Digital mammography. Right breast, CC projection. Patient age 43.
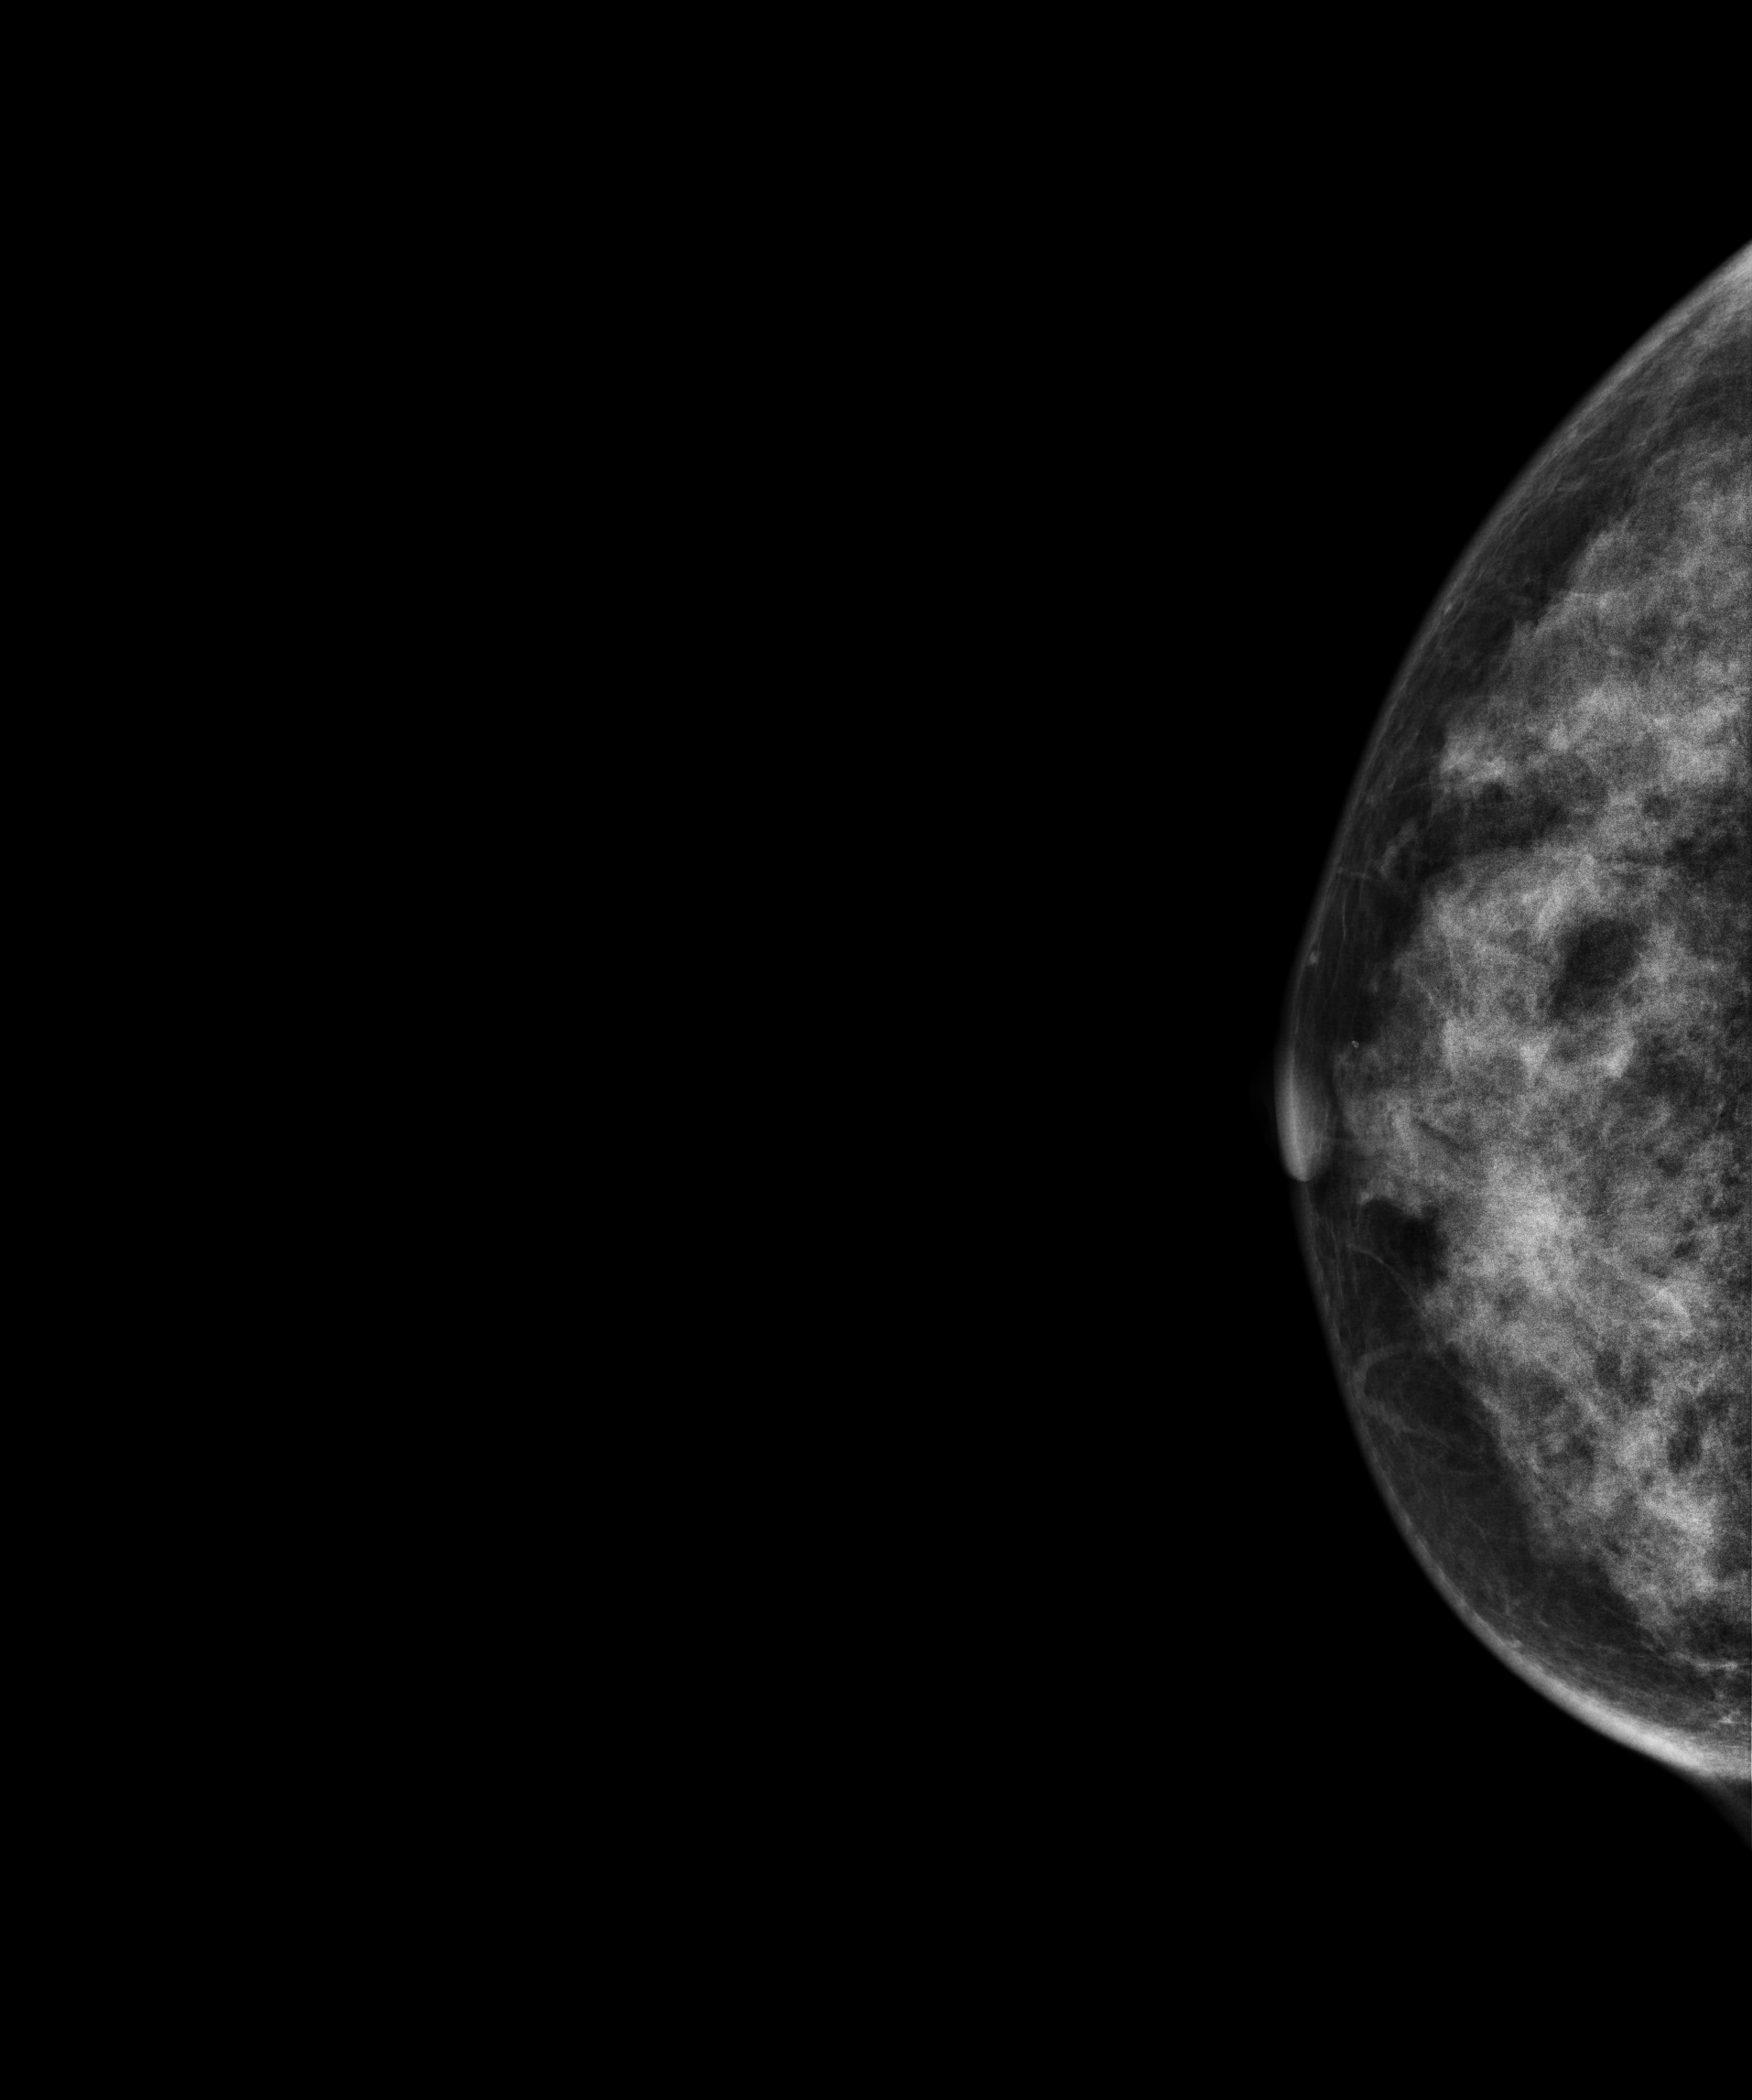
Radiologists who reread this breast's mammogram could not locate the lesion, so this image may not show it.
This breast has a mass, histologically confirmed benign.